Mammogram, right breast, MLO view. 46-year-old patient.
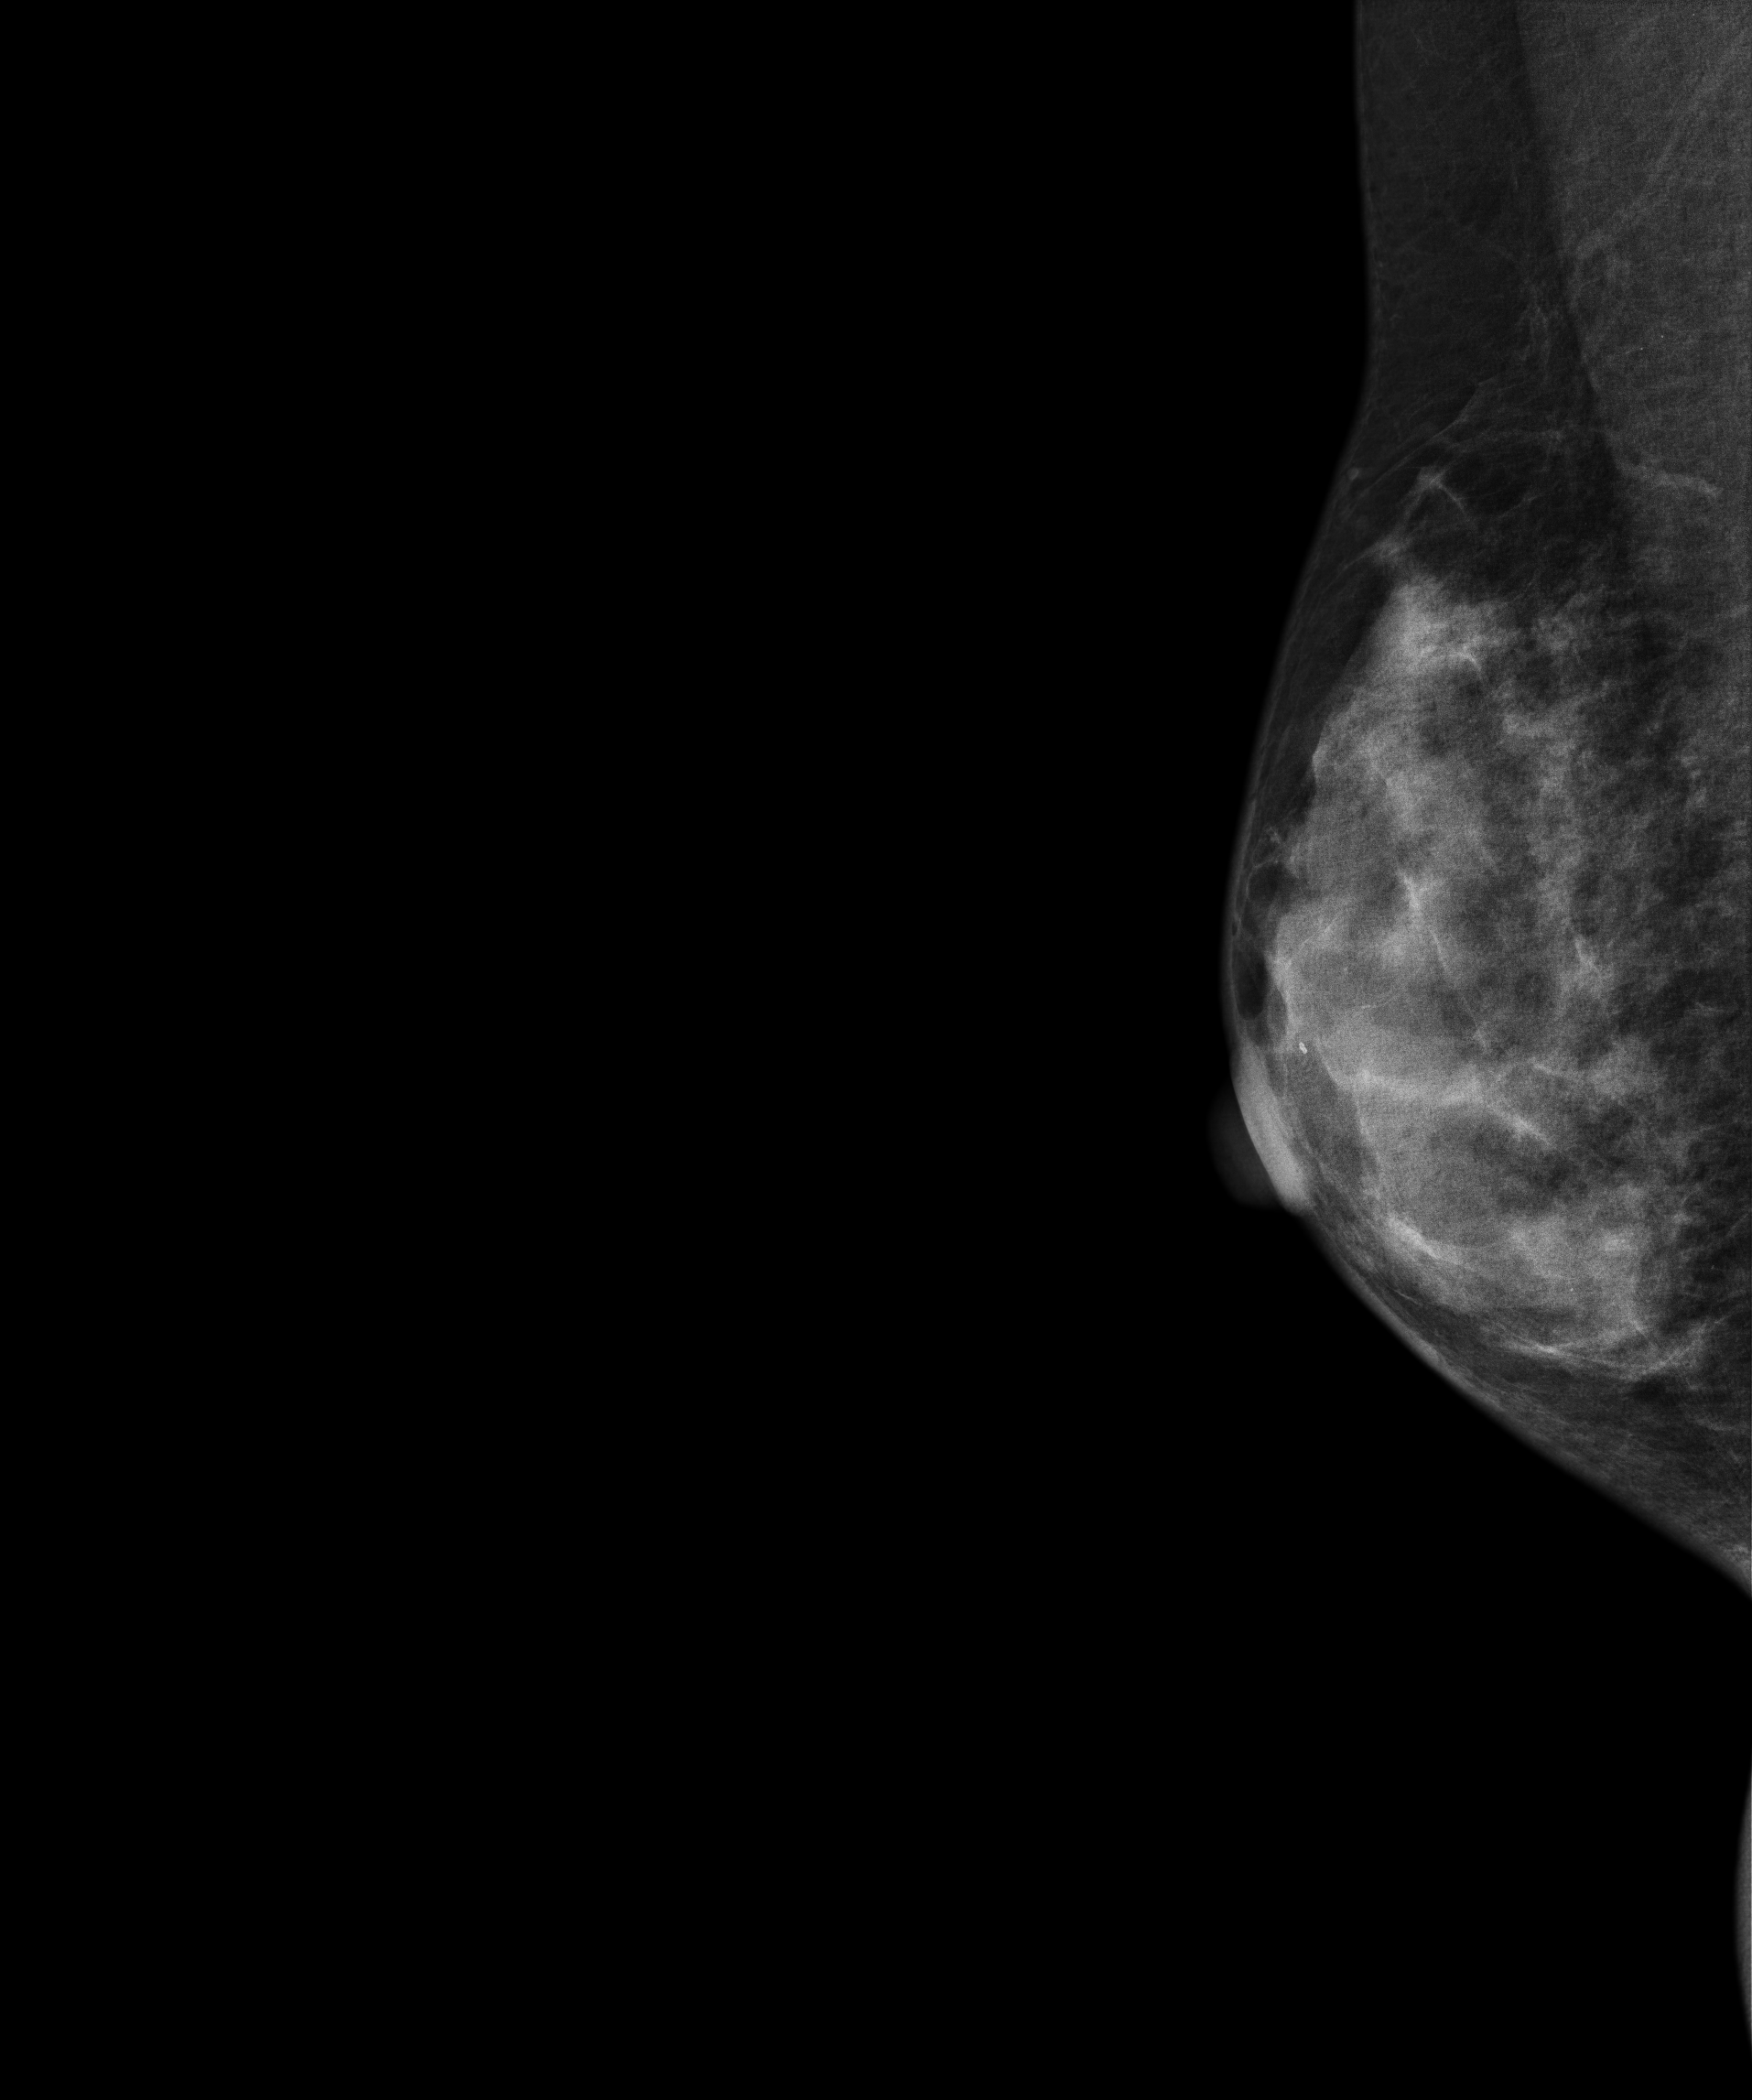
Contralateral breast — no documented abnormality on this side.